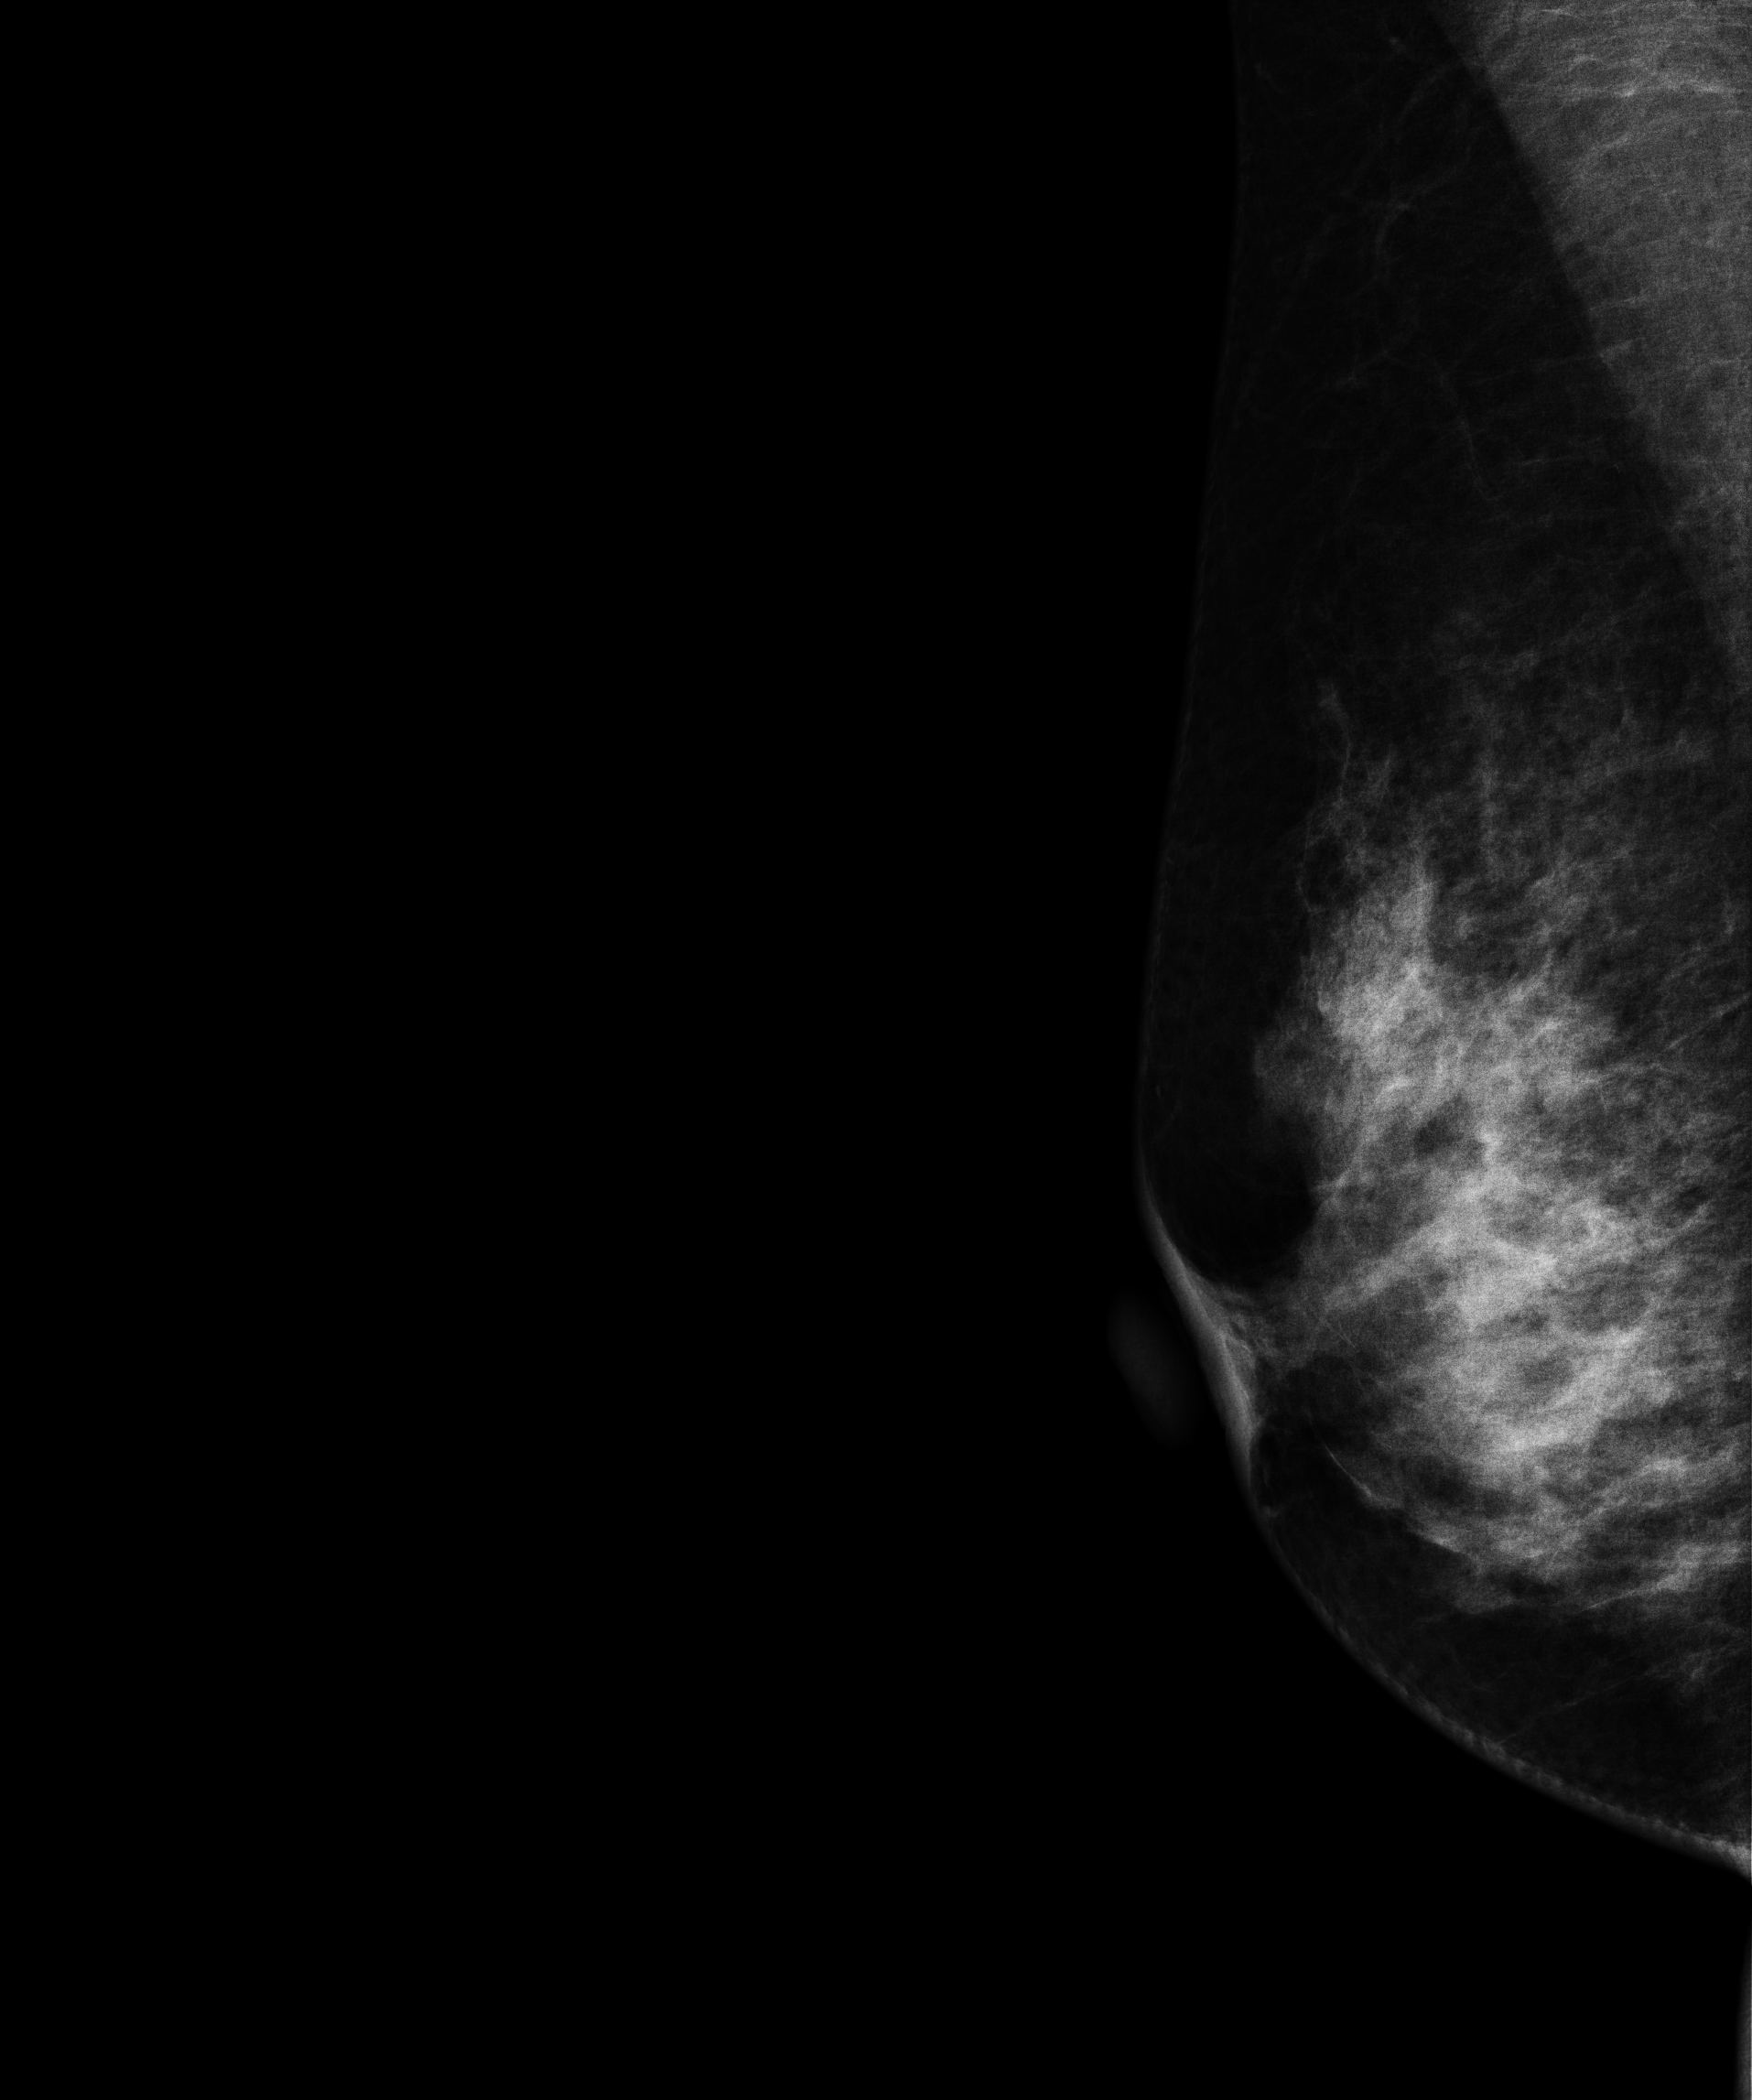
Right-breast mammogram, MLO. 46 y/o patient.
Contralateral breast — no documented abnormality on this side.